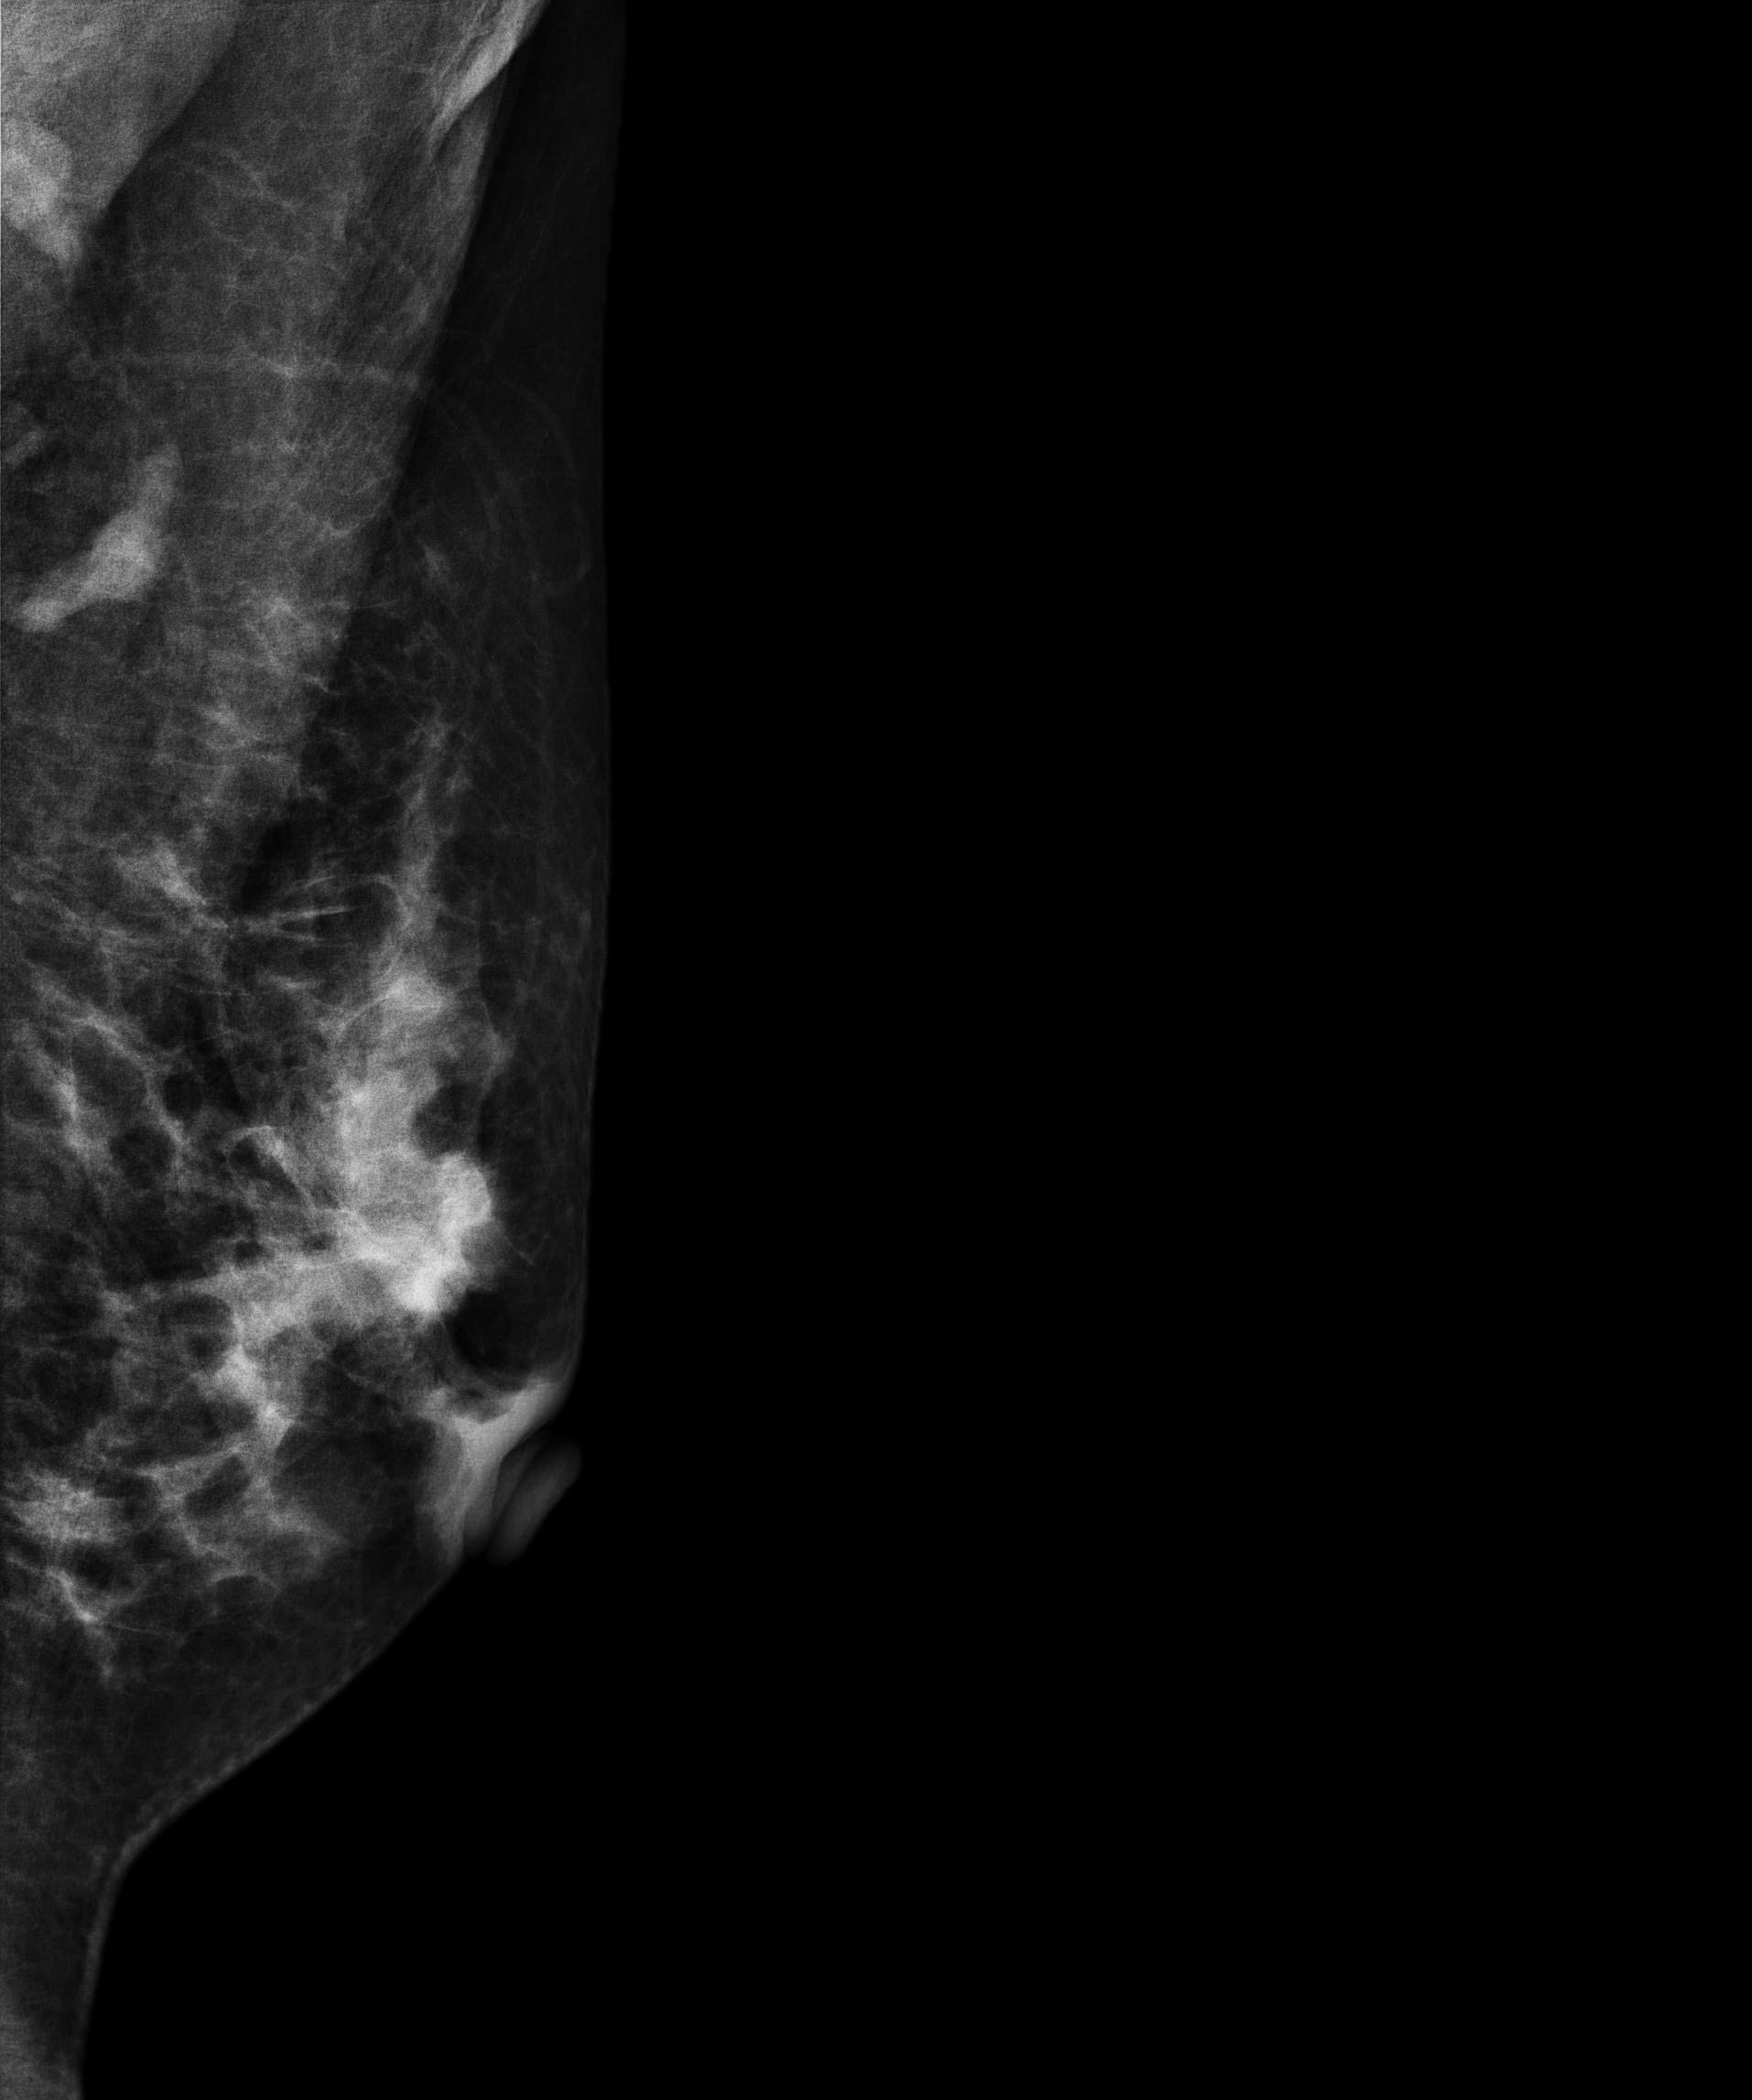
Digital mammography. Left breast, medio-lateral oblique projection. Patient age 52.
This breast has a mass, pathology-confirmed malignant. Molecular subtype: luminal B.